Mammogram, right breast, CC view. 52 y/o patient.
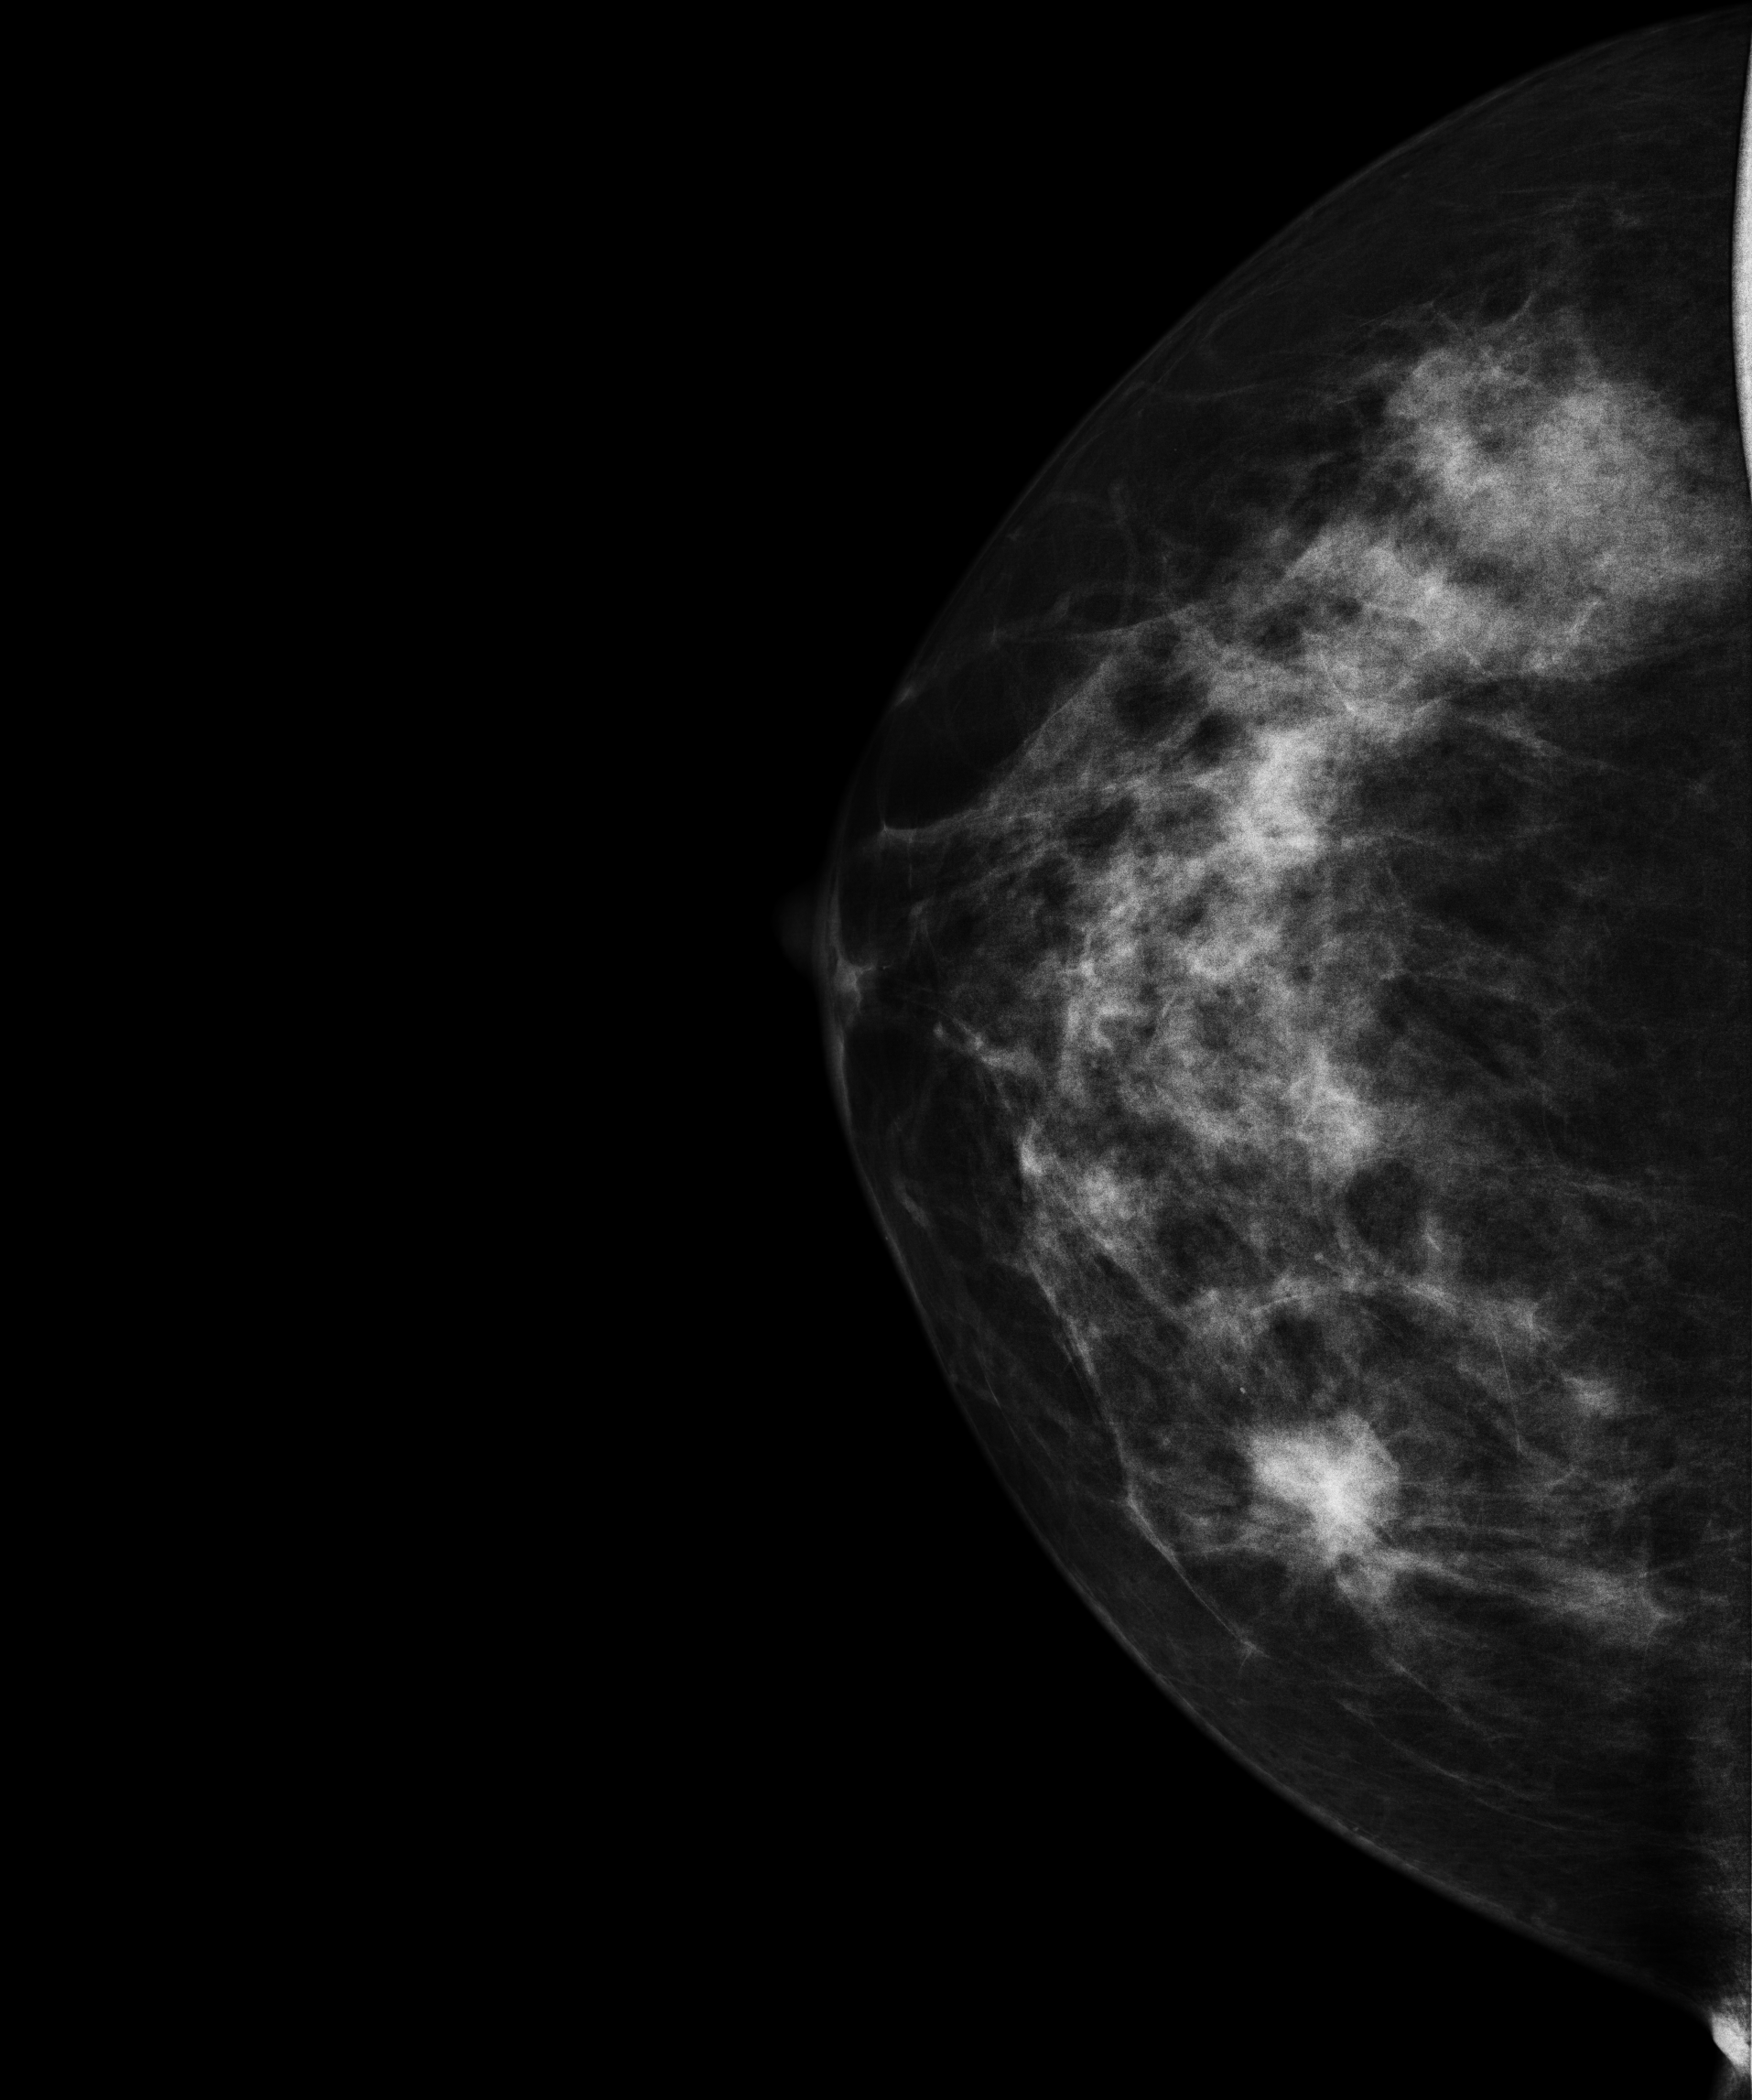
This breast has a mass, biopsy-proven malignant.